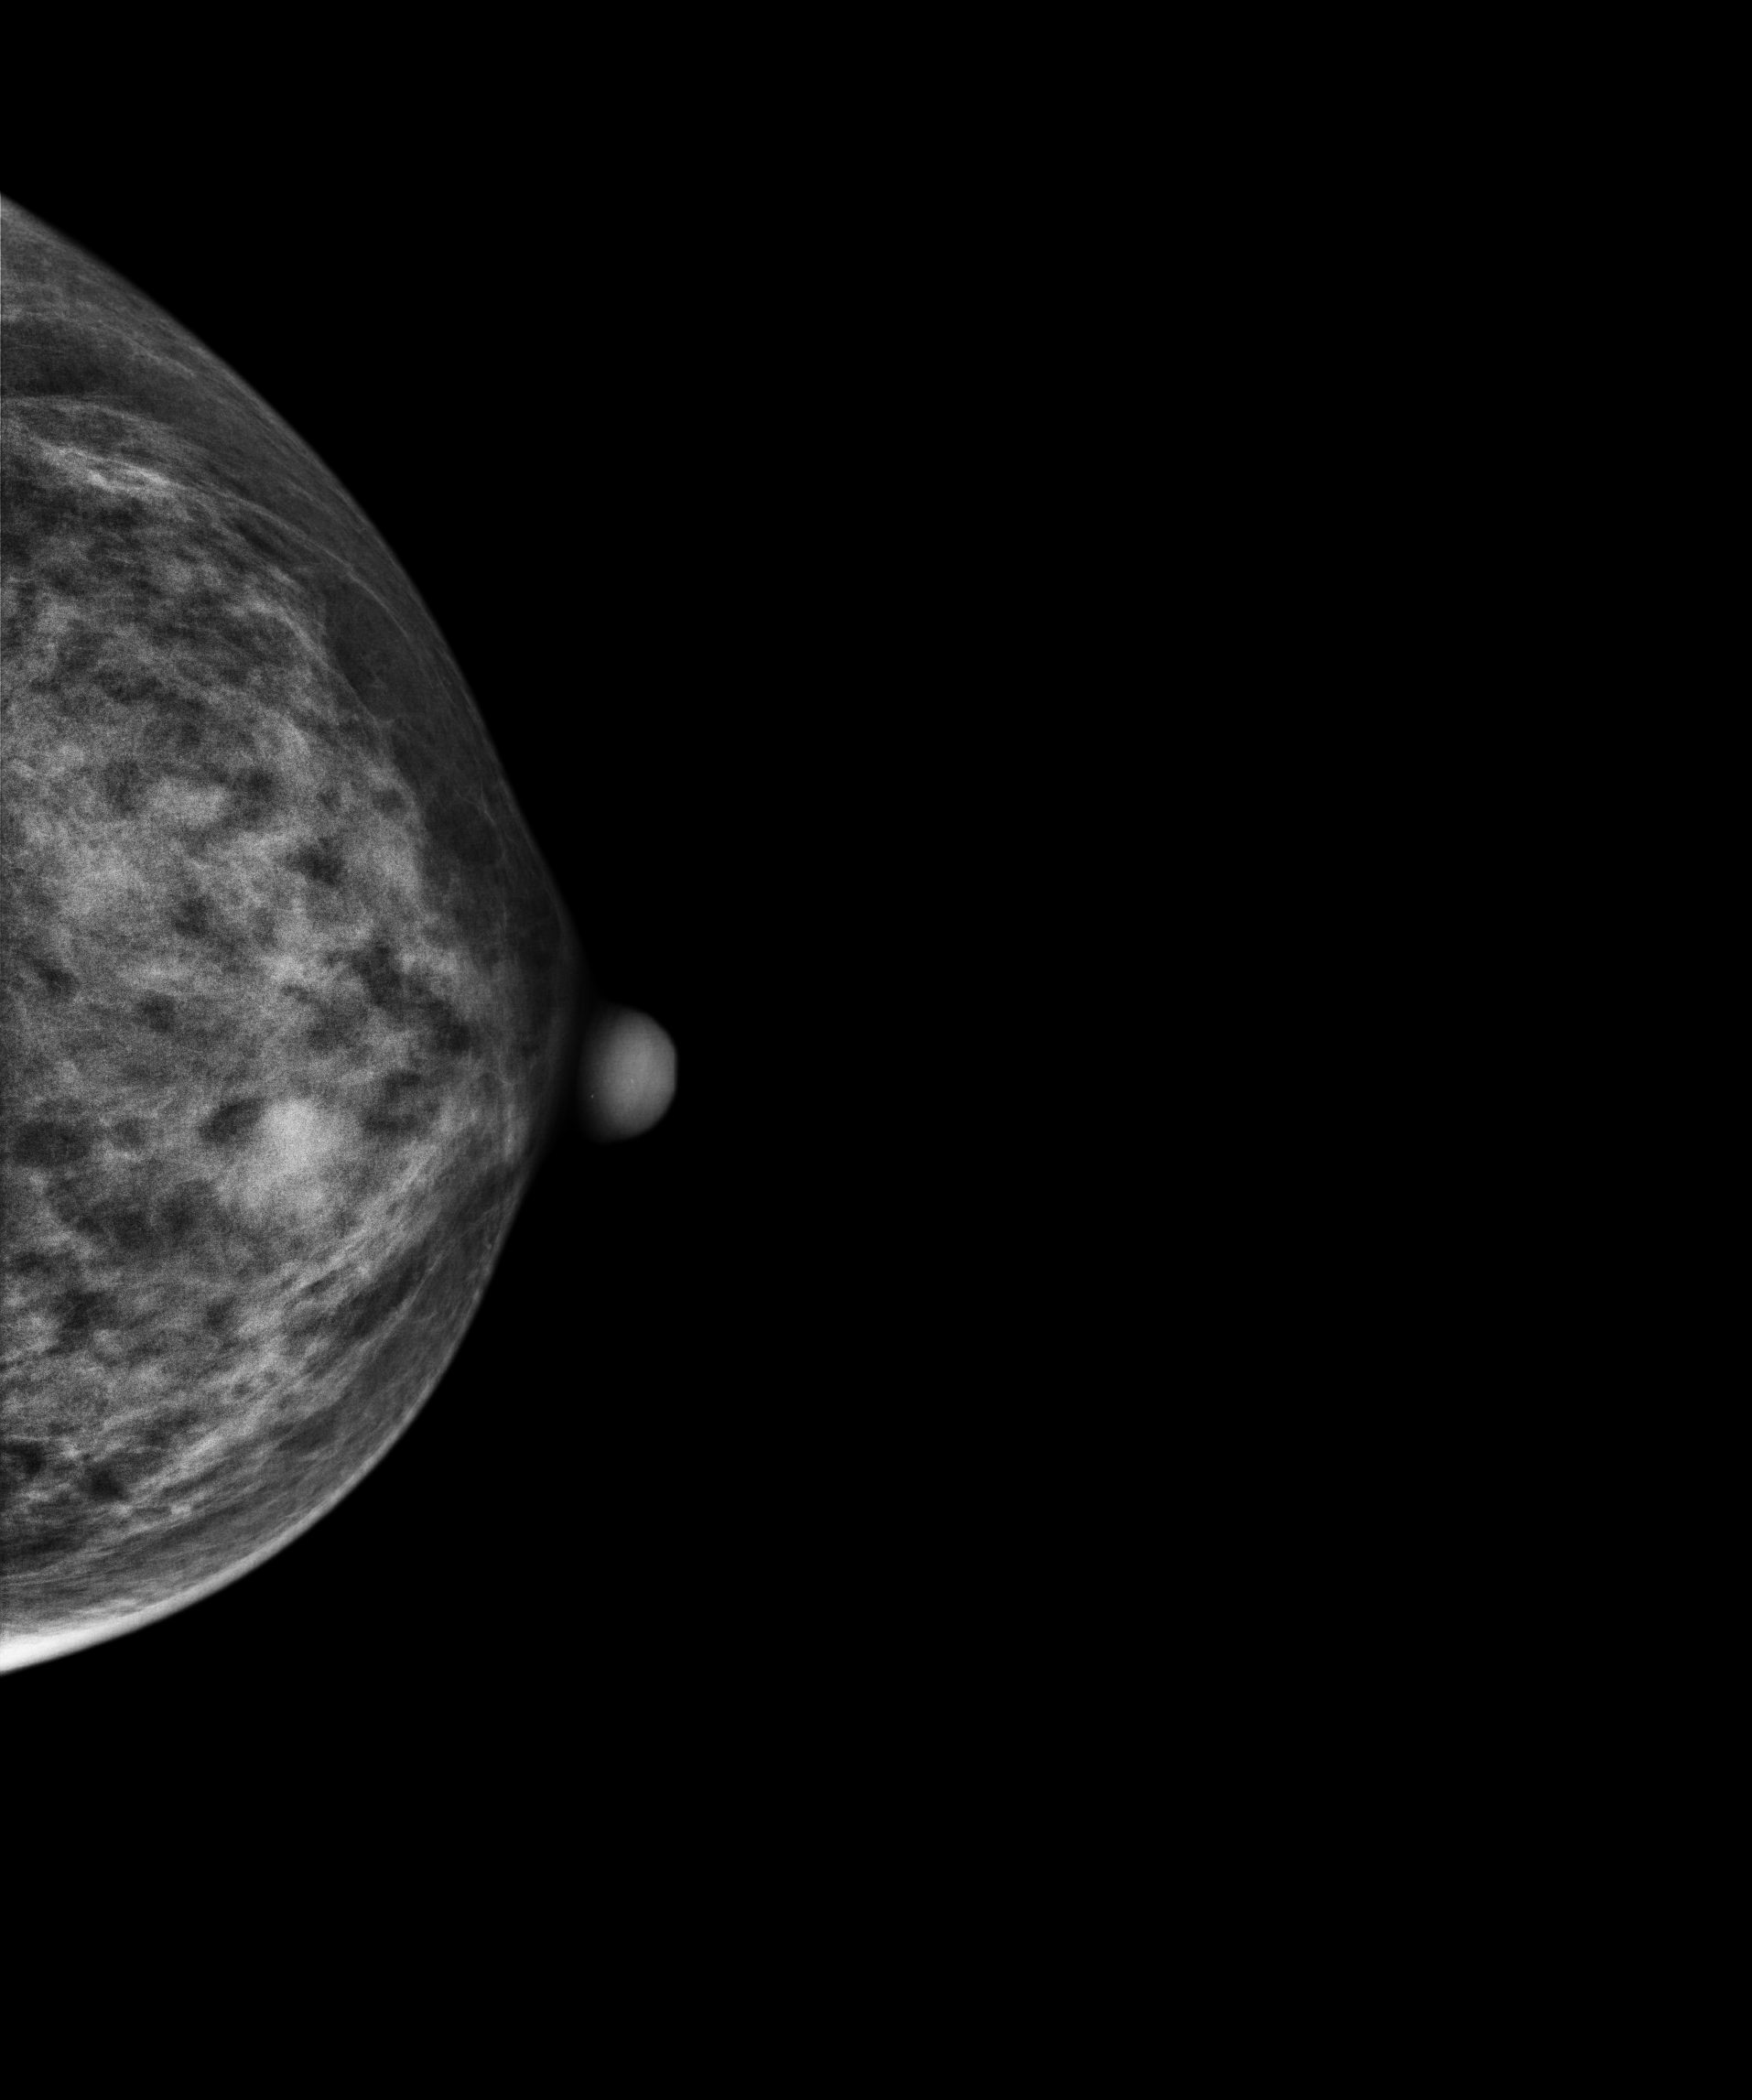
Left-breast mammogram, cranio-caudal. 56-year-old patient.
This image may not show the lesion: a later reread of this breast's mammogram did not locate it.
This breast has a mass, histologically confirmed benign.